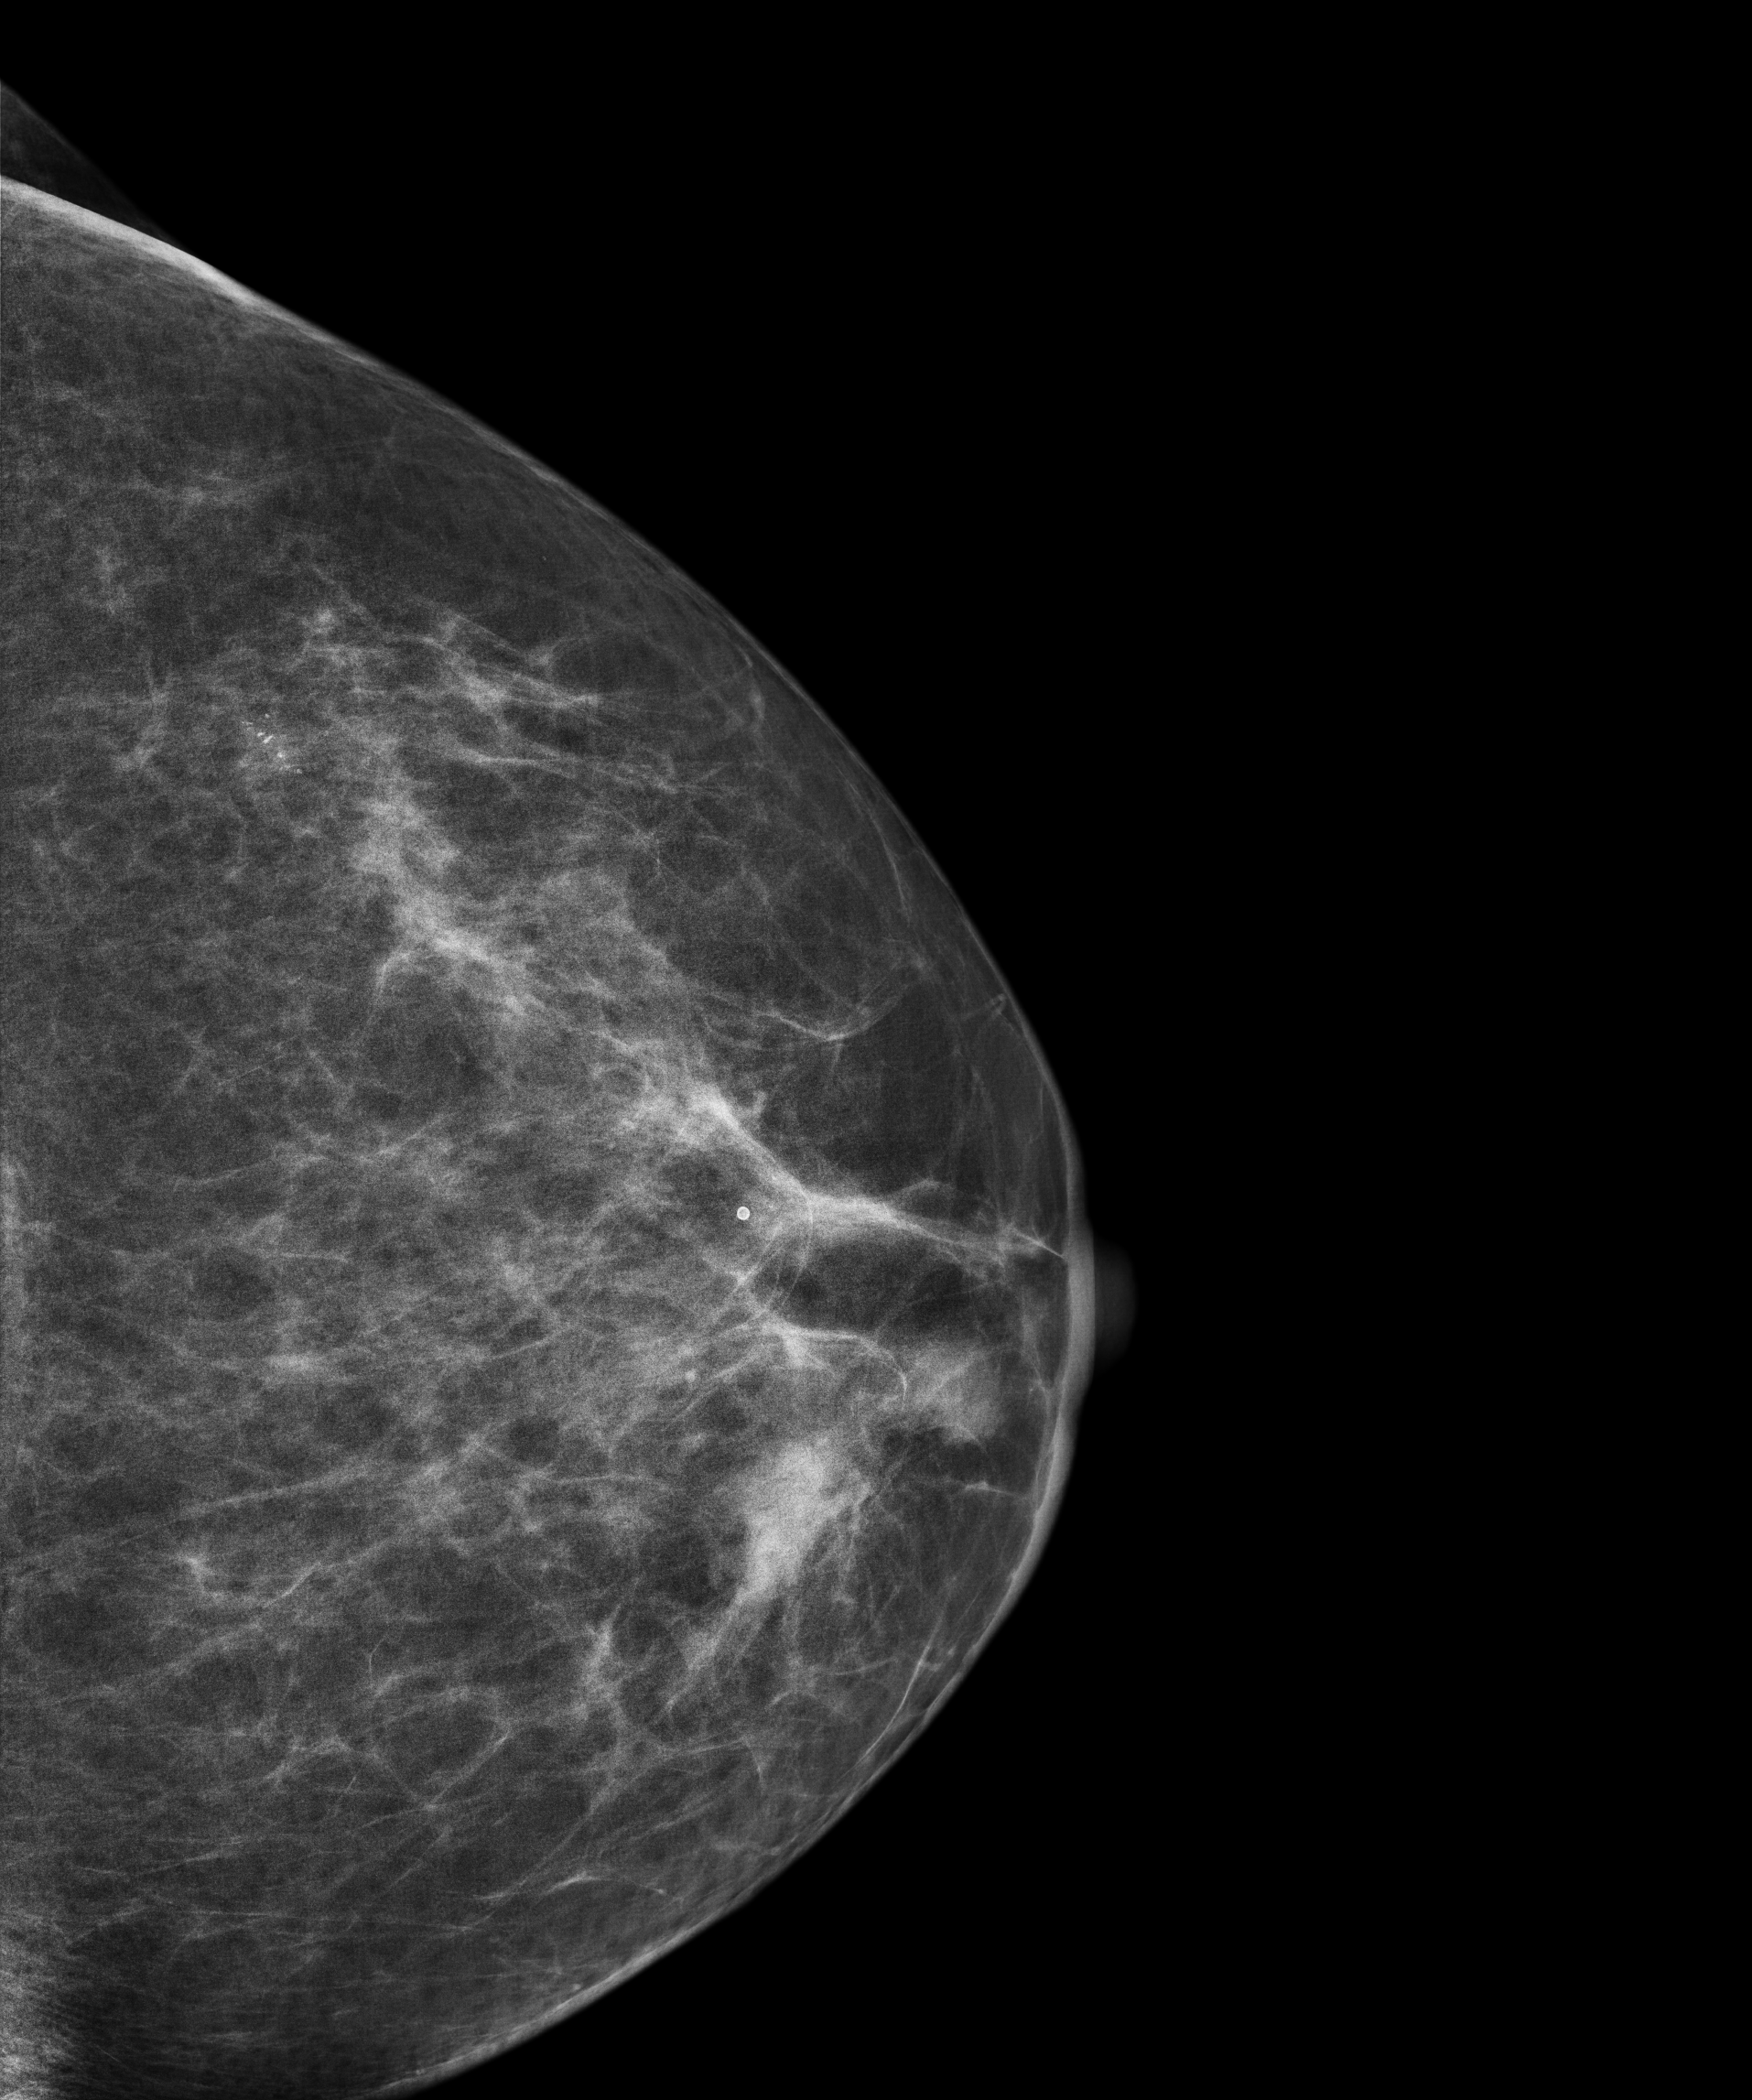
Mammogram — left cranio-caudal. Patient age 58.
This breast has a mass, biopsy-confirmed malignant. Molecular subtype: luminal A.